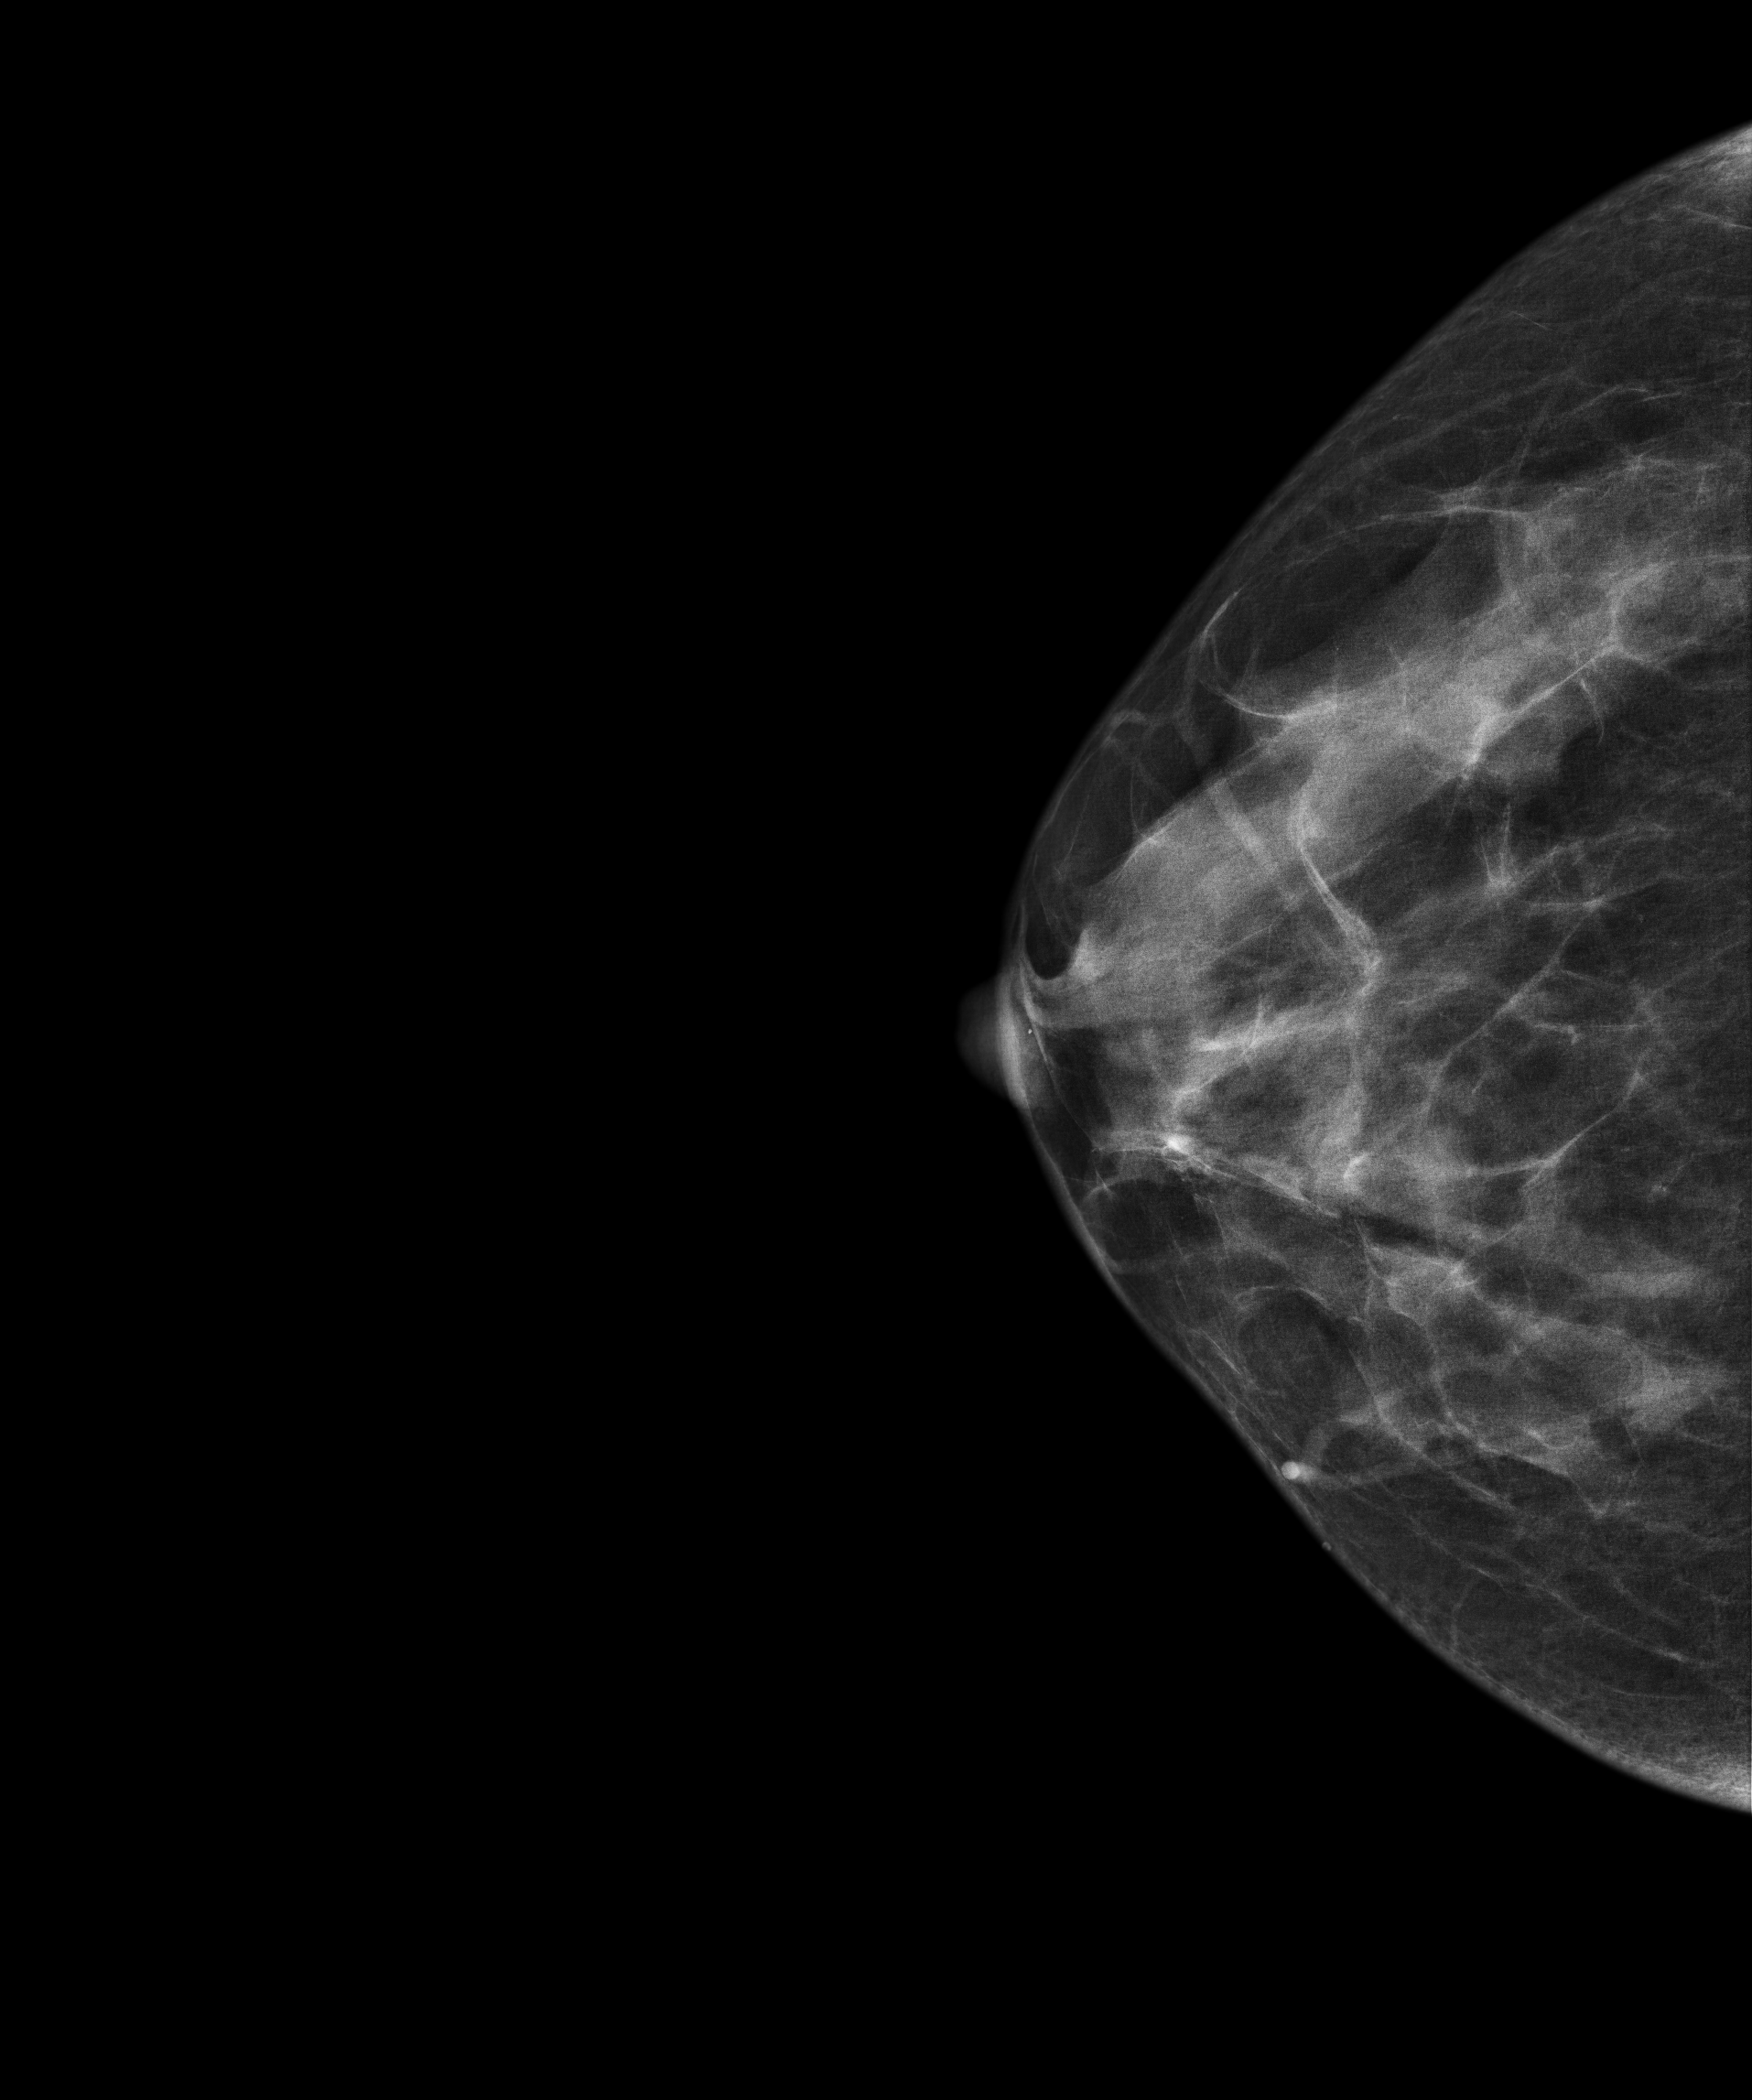
Digital mammography. Right breast, CC projection. Patient age 52.
Contralateral breast — no documented abnormality on this side.